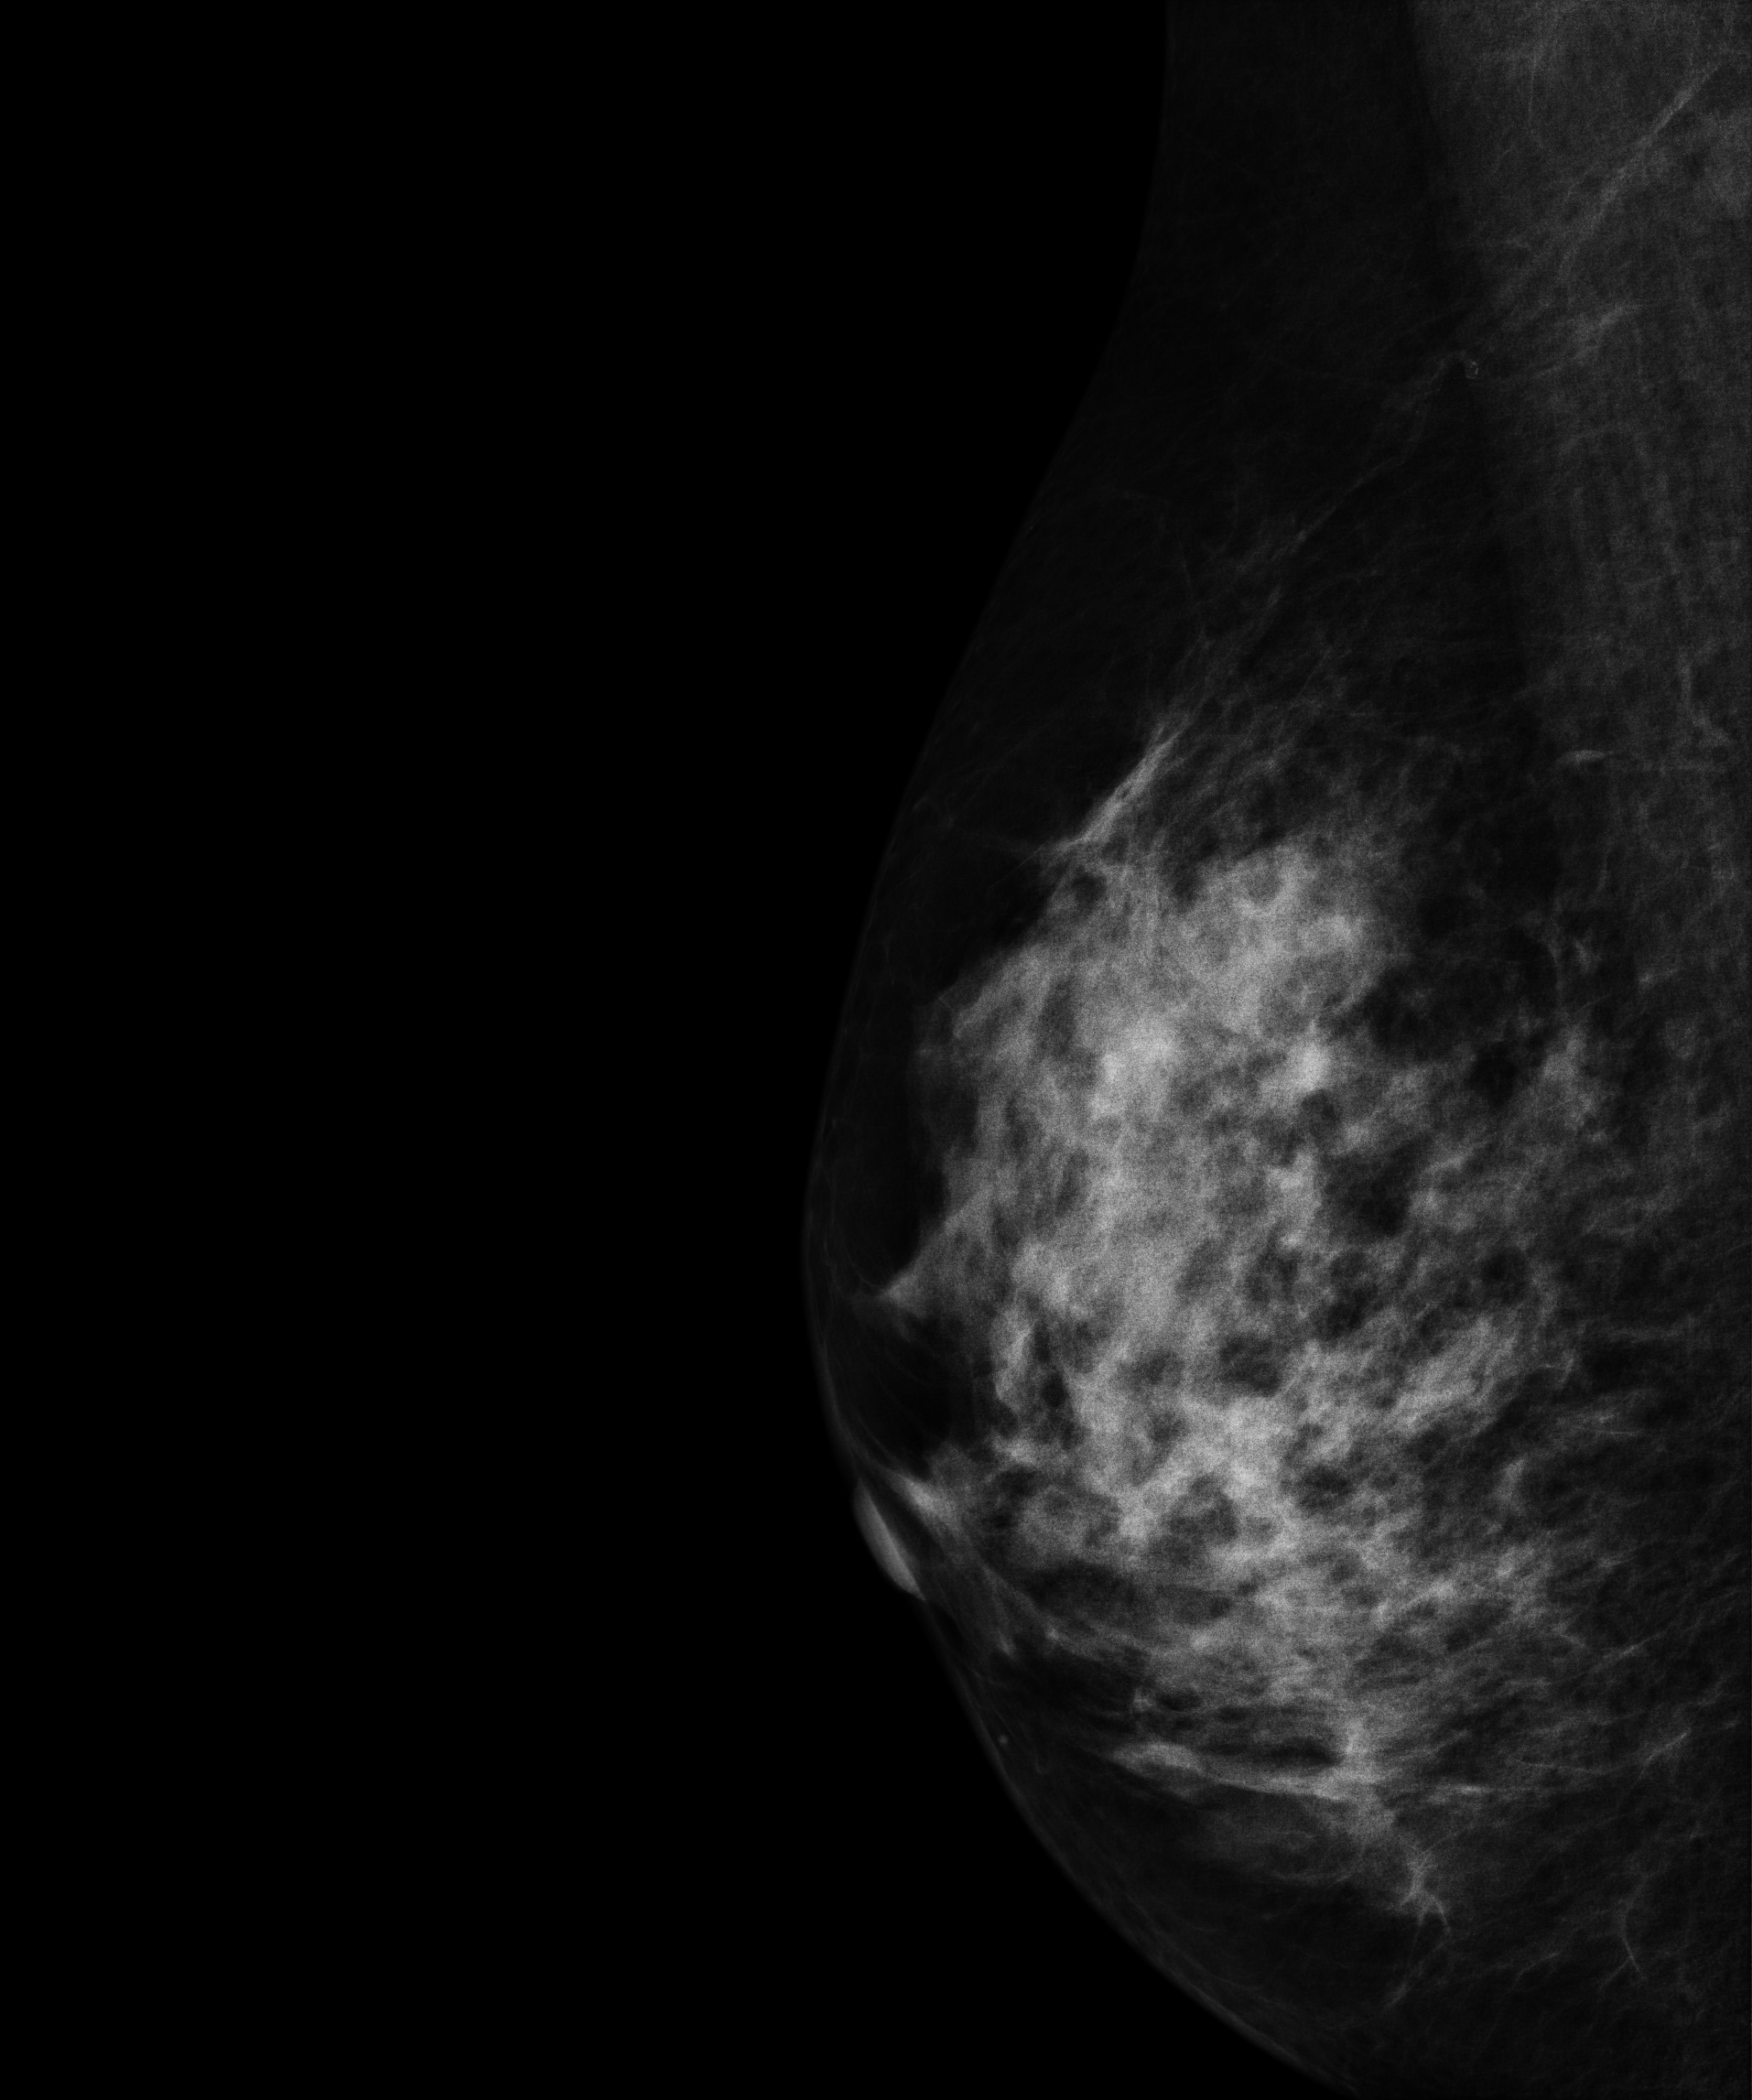
Mammogram, right breast, medio-lateral oblique view. 57-year-old patient.
This breast has a mass, biopsy-confirmed malignant.